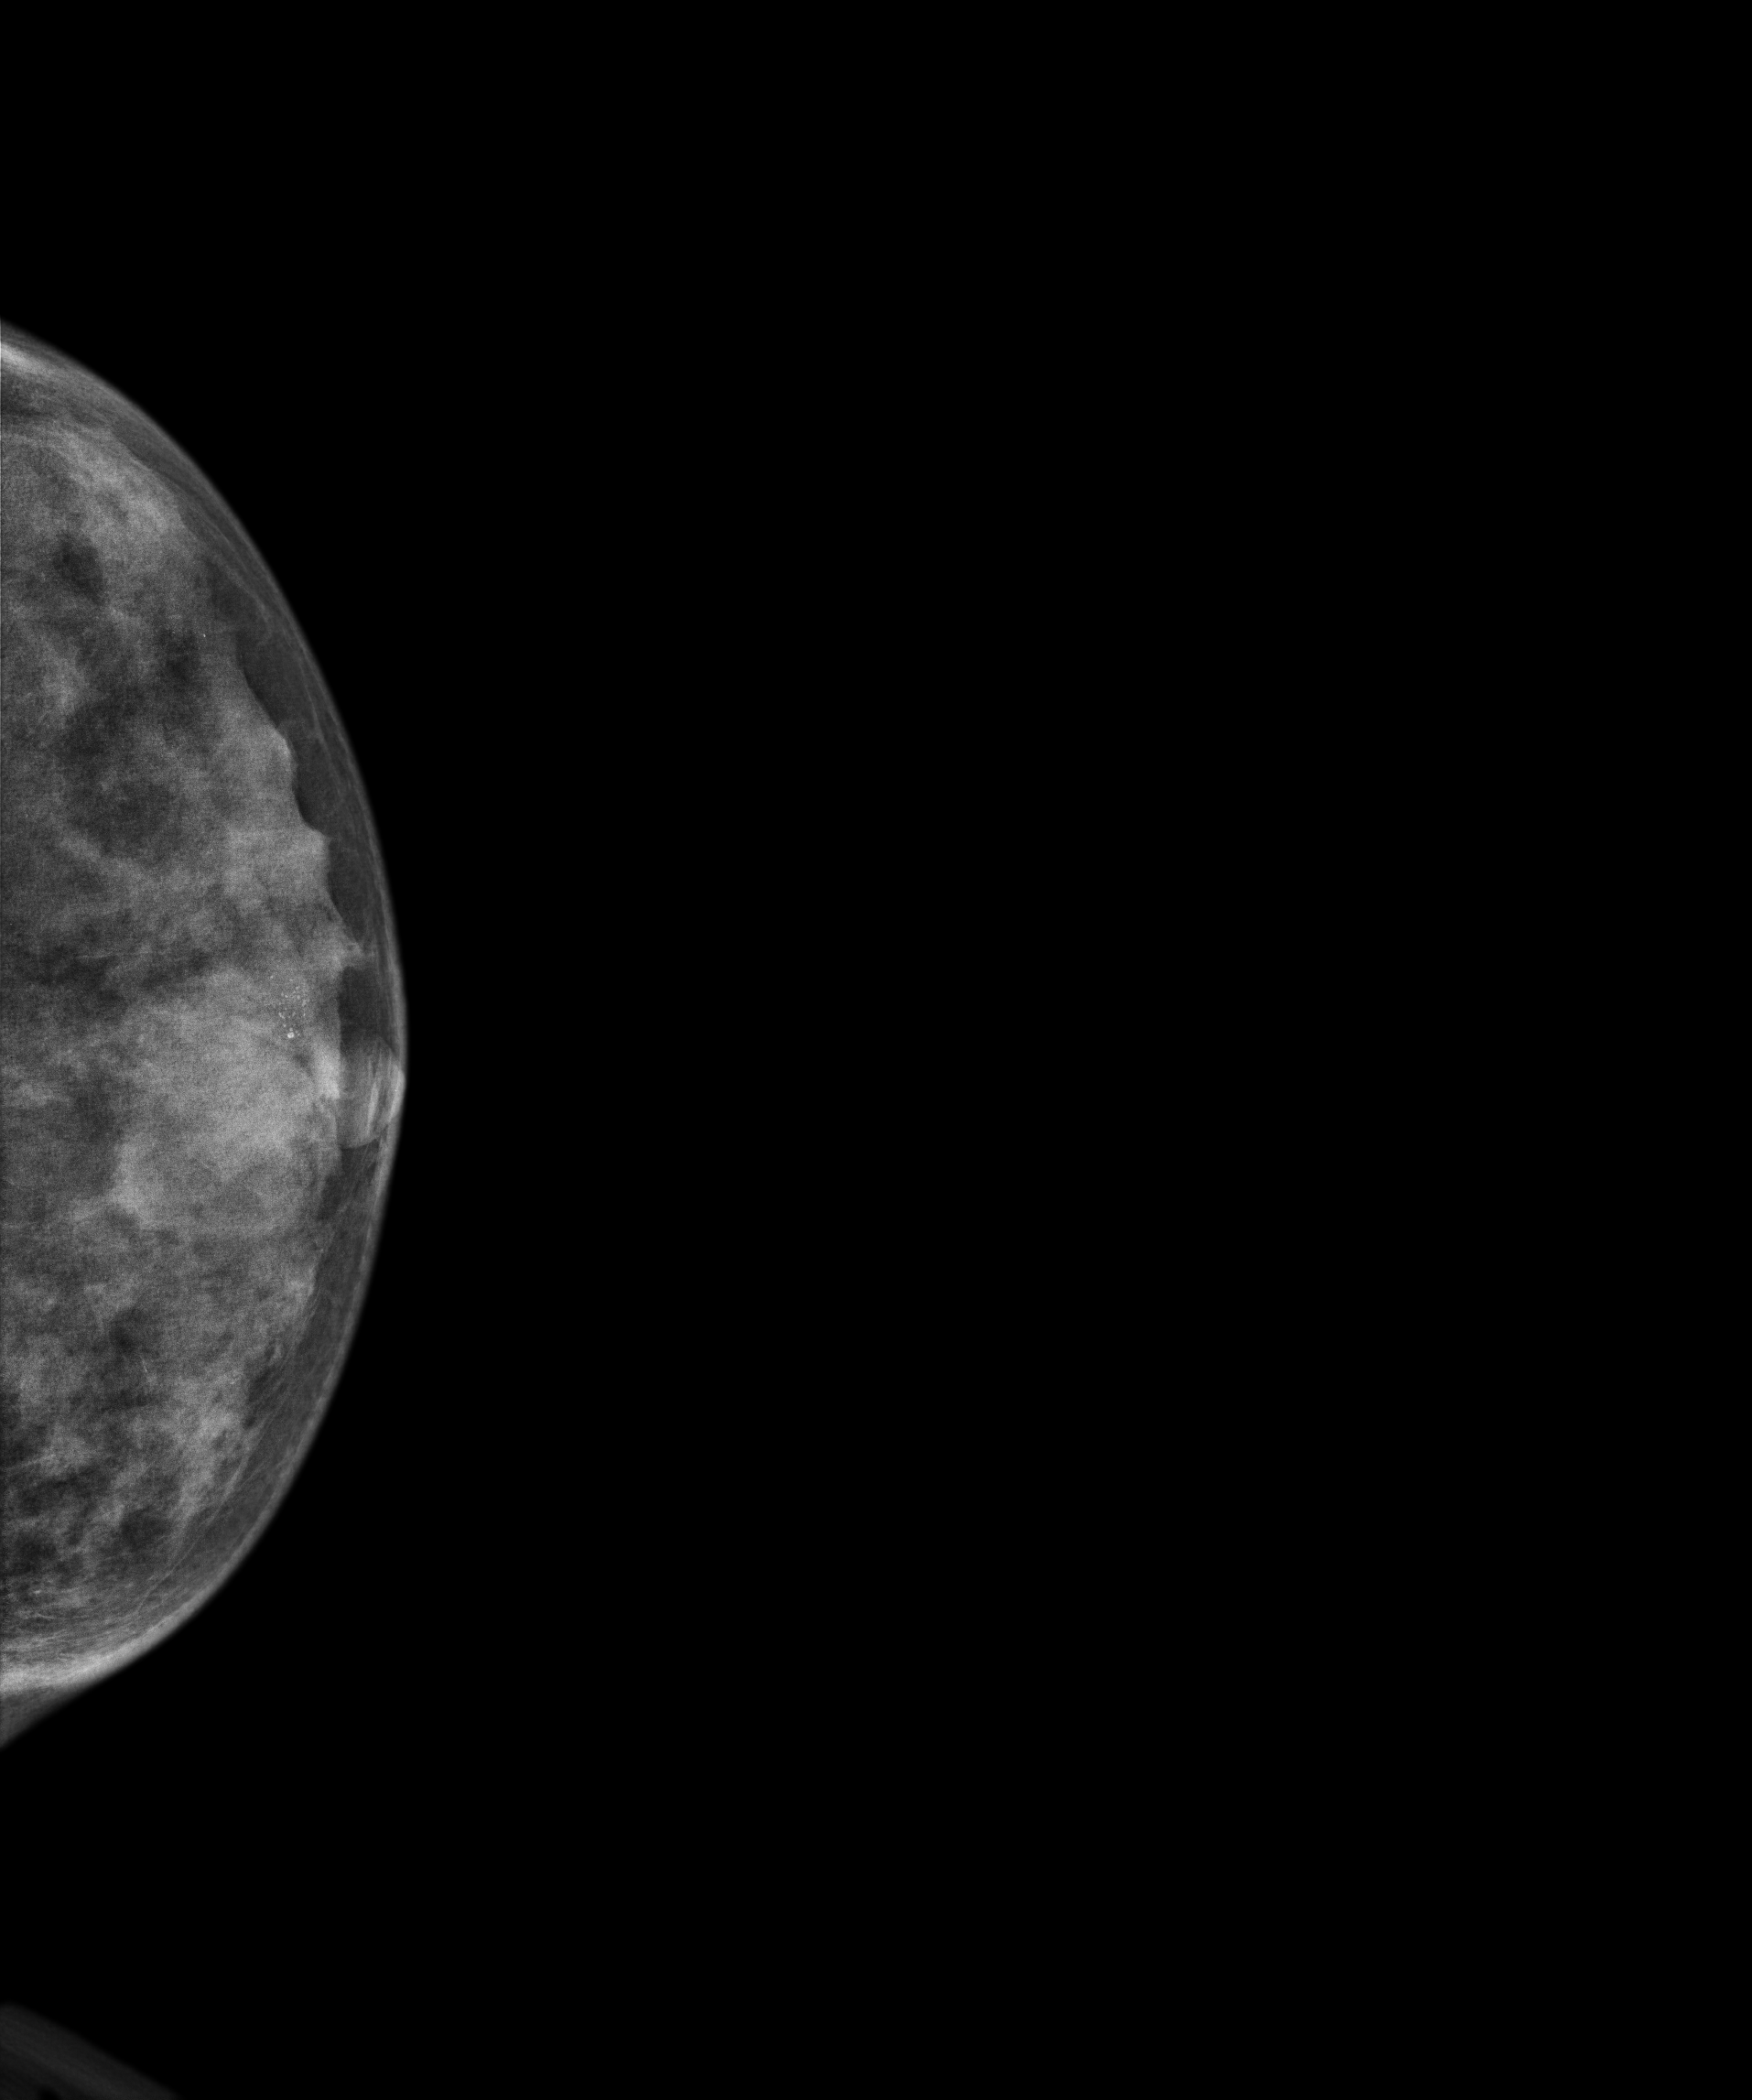
Digital mammography. Left breast, cranio-caudal projection. Patient age 28.
This breast has calcifications, biopsy-confirmed benign.